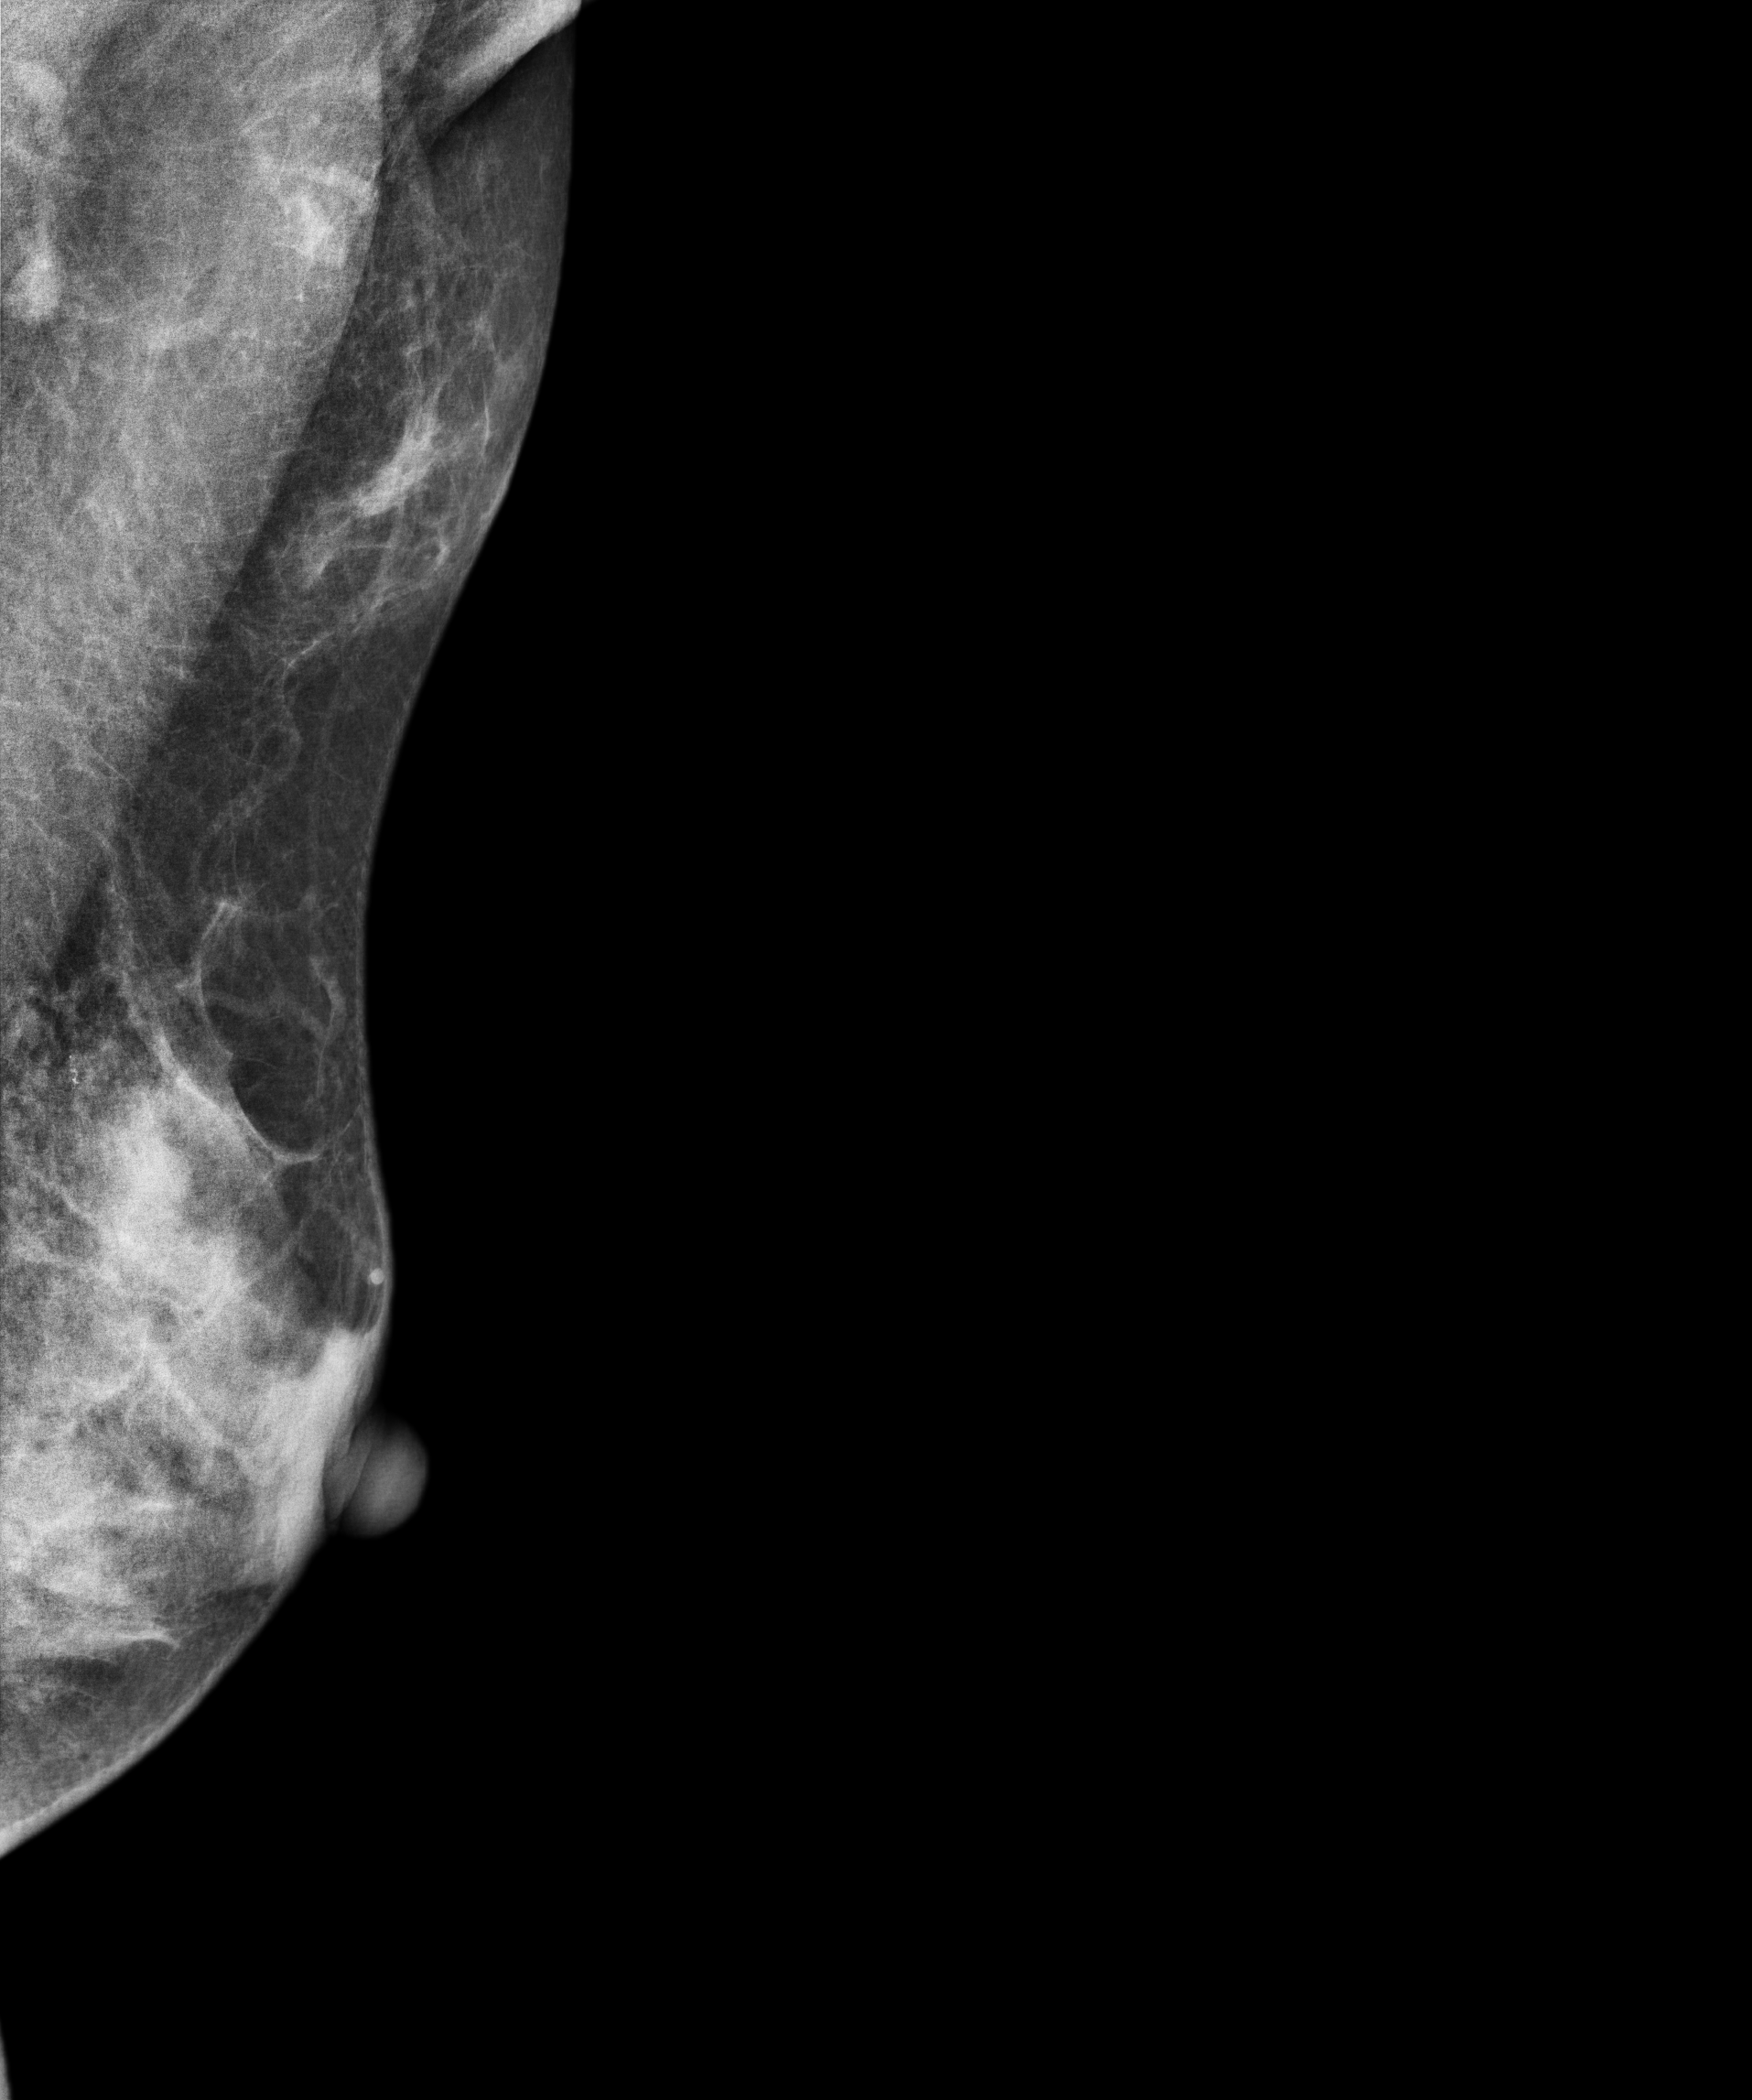
Digital mammography. Left breast, medio-lateral oblique projection. Patient age 42.
This breast has a mass and calcifications, biopsy-confirmed benign.